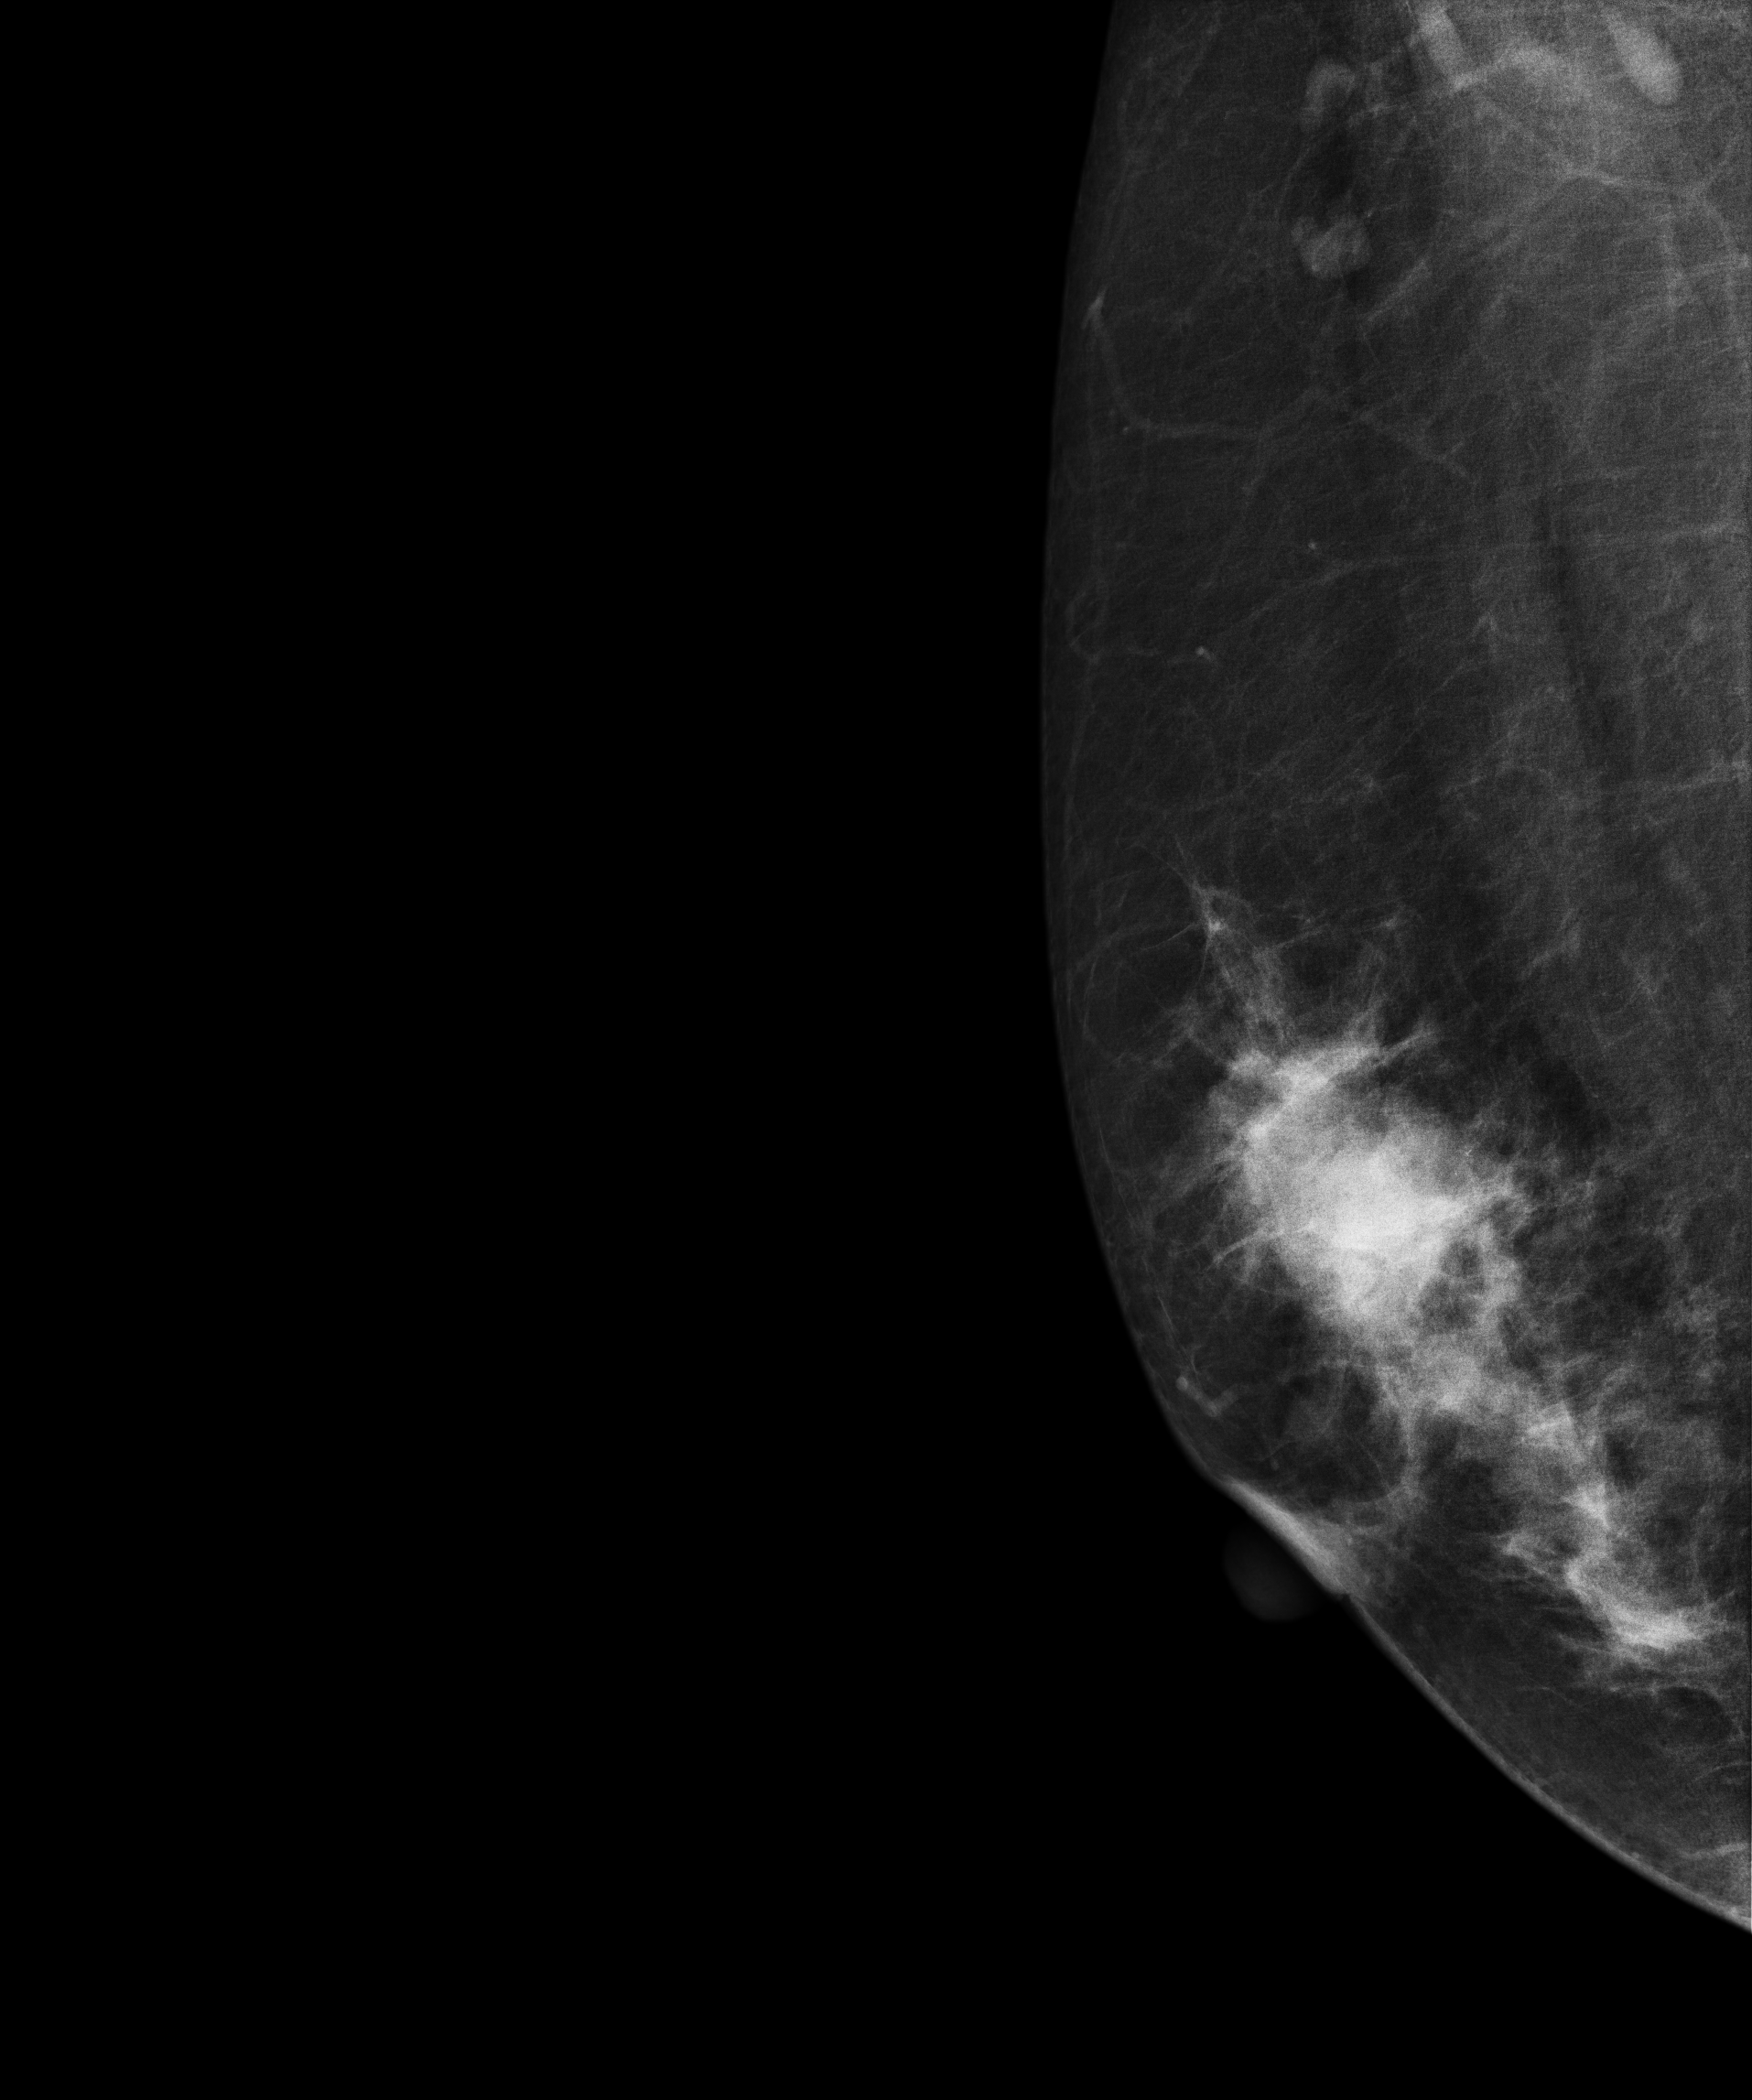
Medio-lateral oblique mammogram of the right breast. 48-year-old patient.
This breast has a mass, biopsy-confirmed malignant. Molecular subtype: triple-negative.